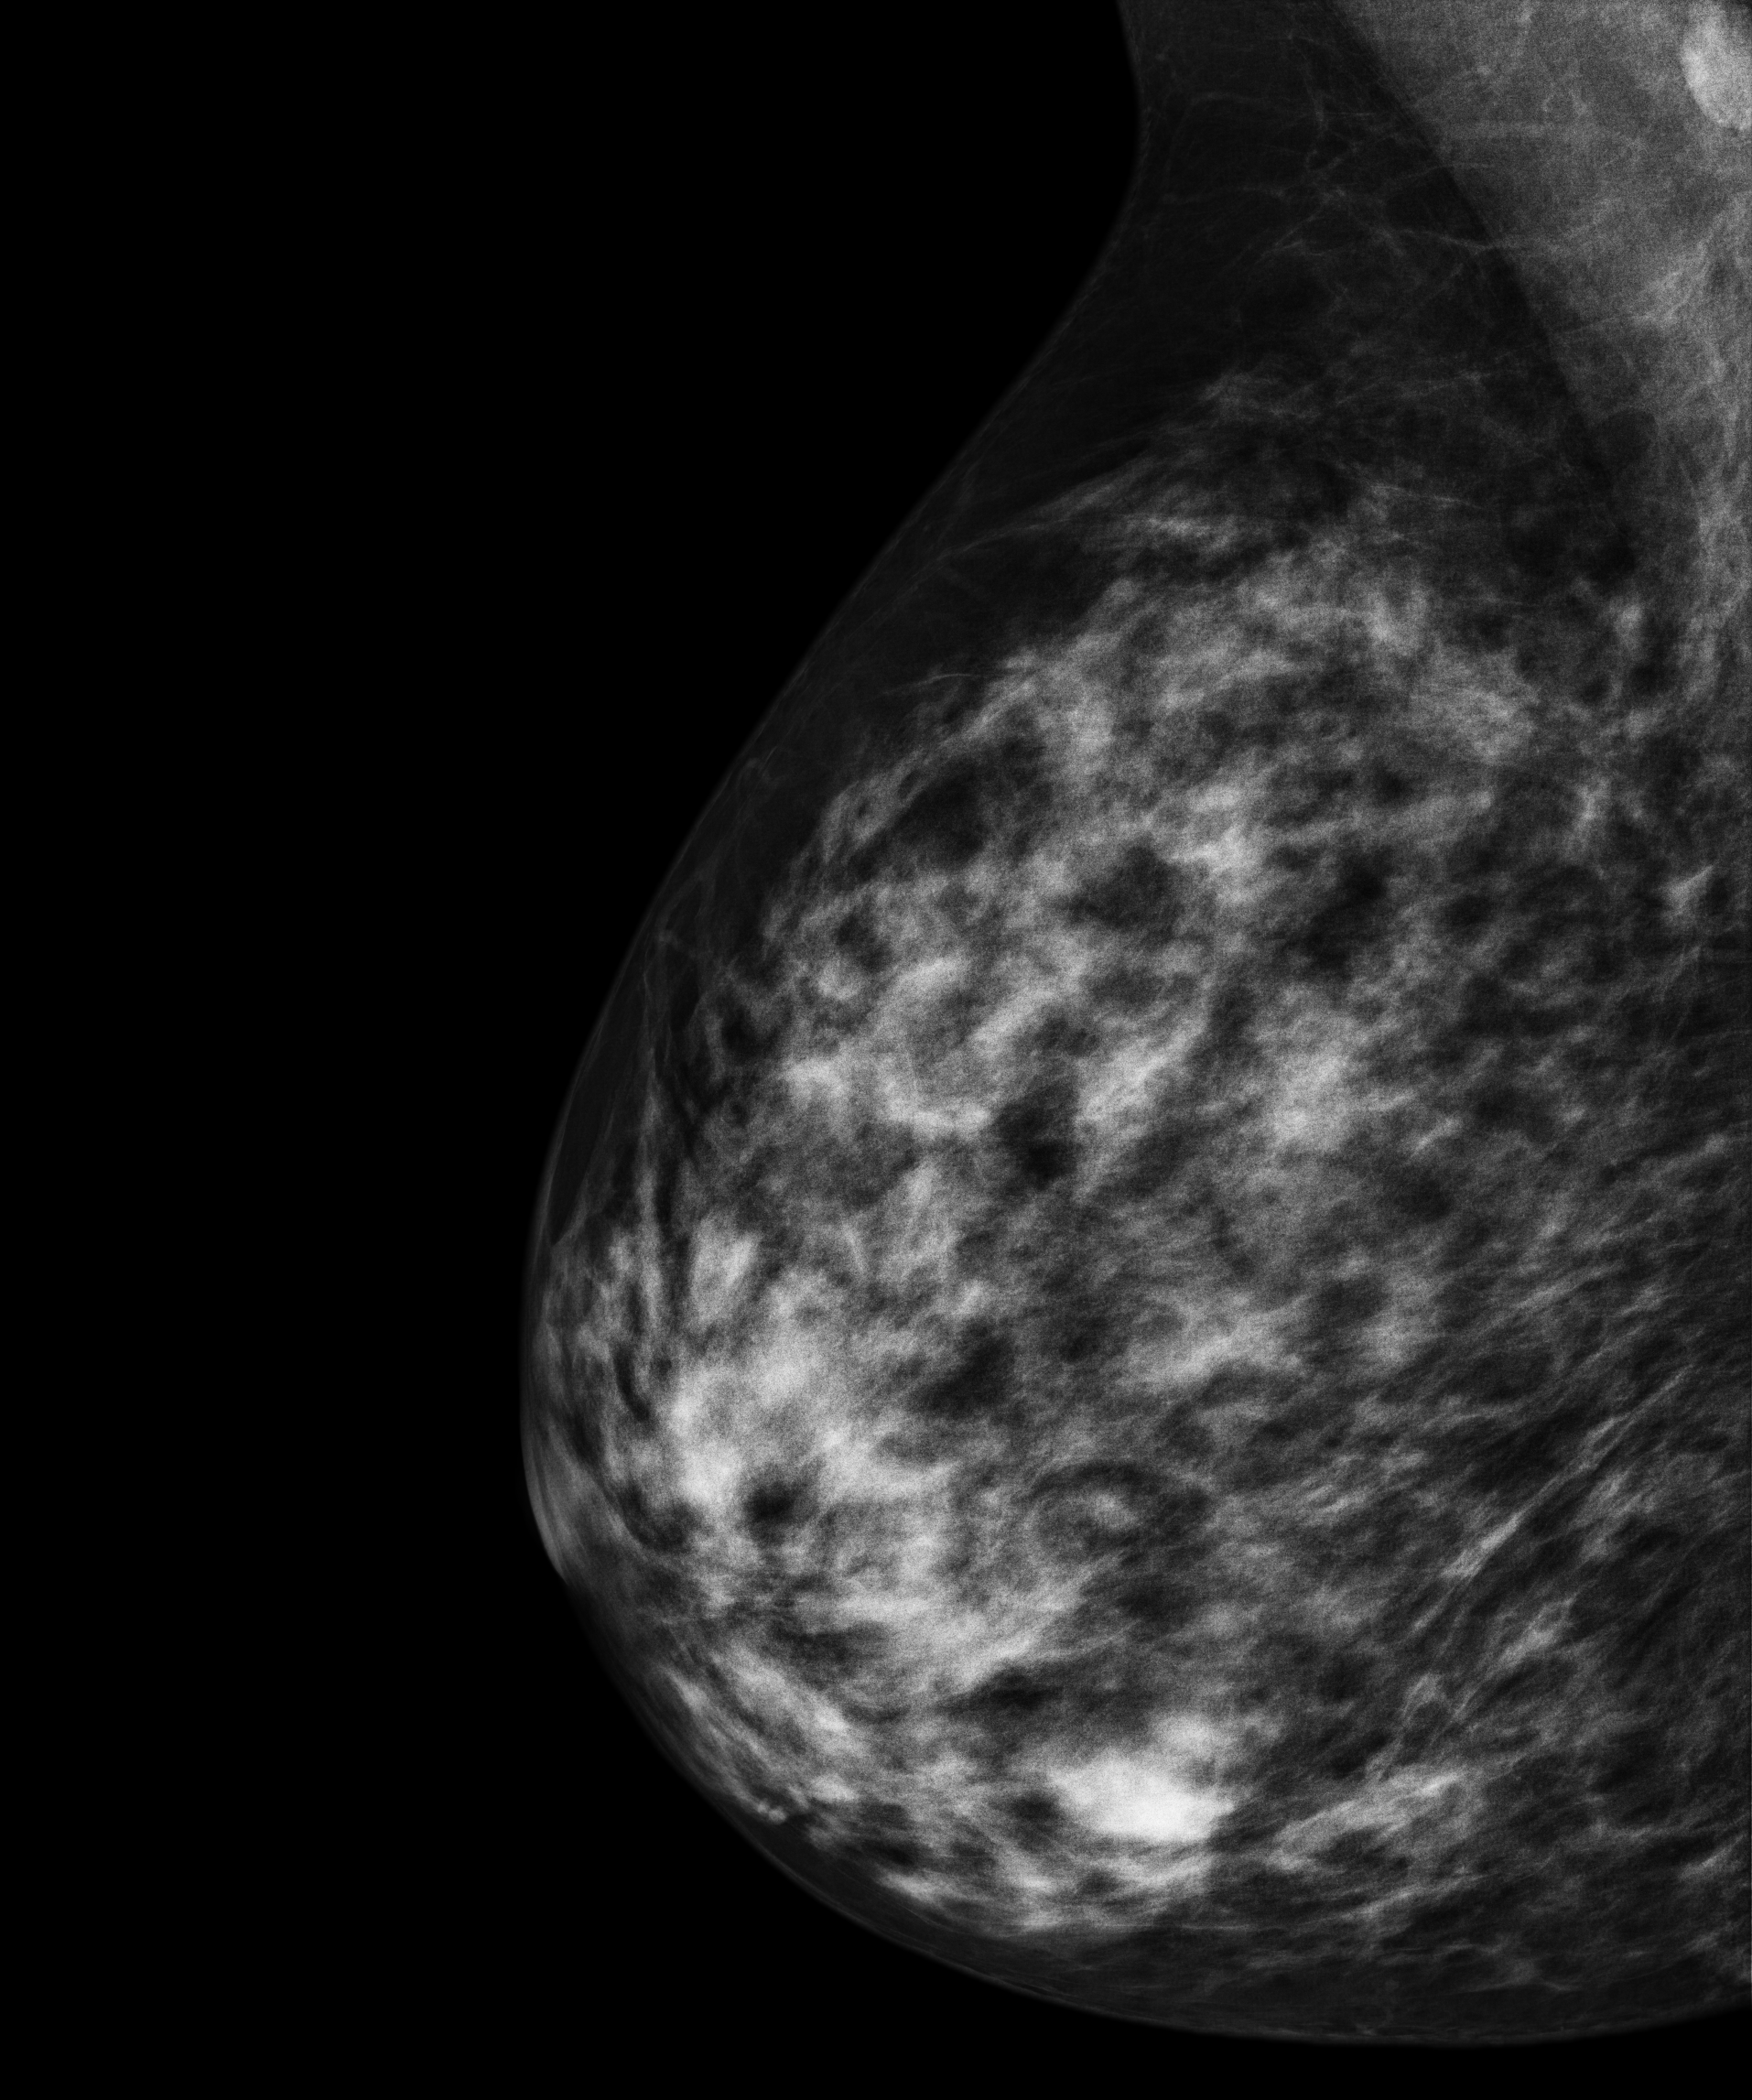
Mammogram — right medio-lateral oblique. 51 y/o patient.
This breast has a mass, histologically confirmed malignant. Molecular subtype: luminal B.